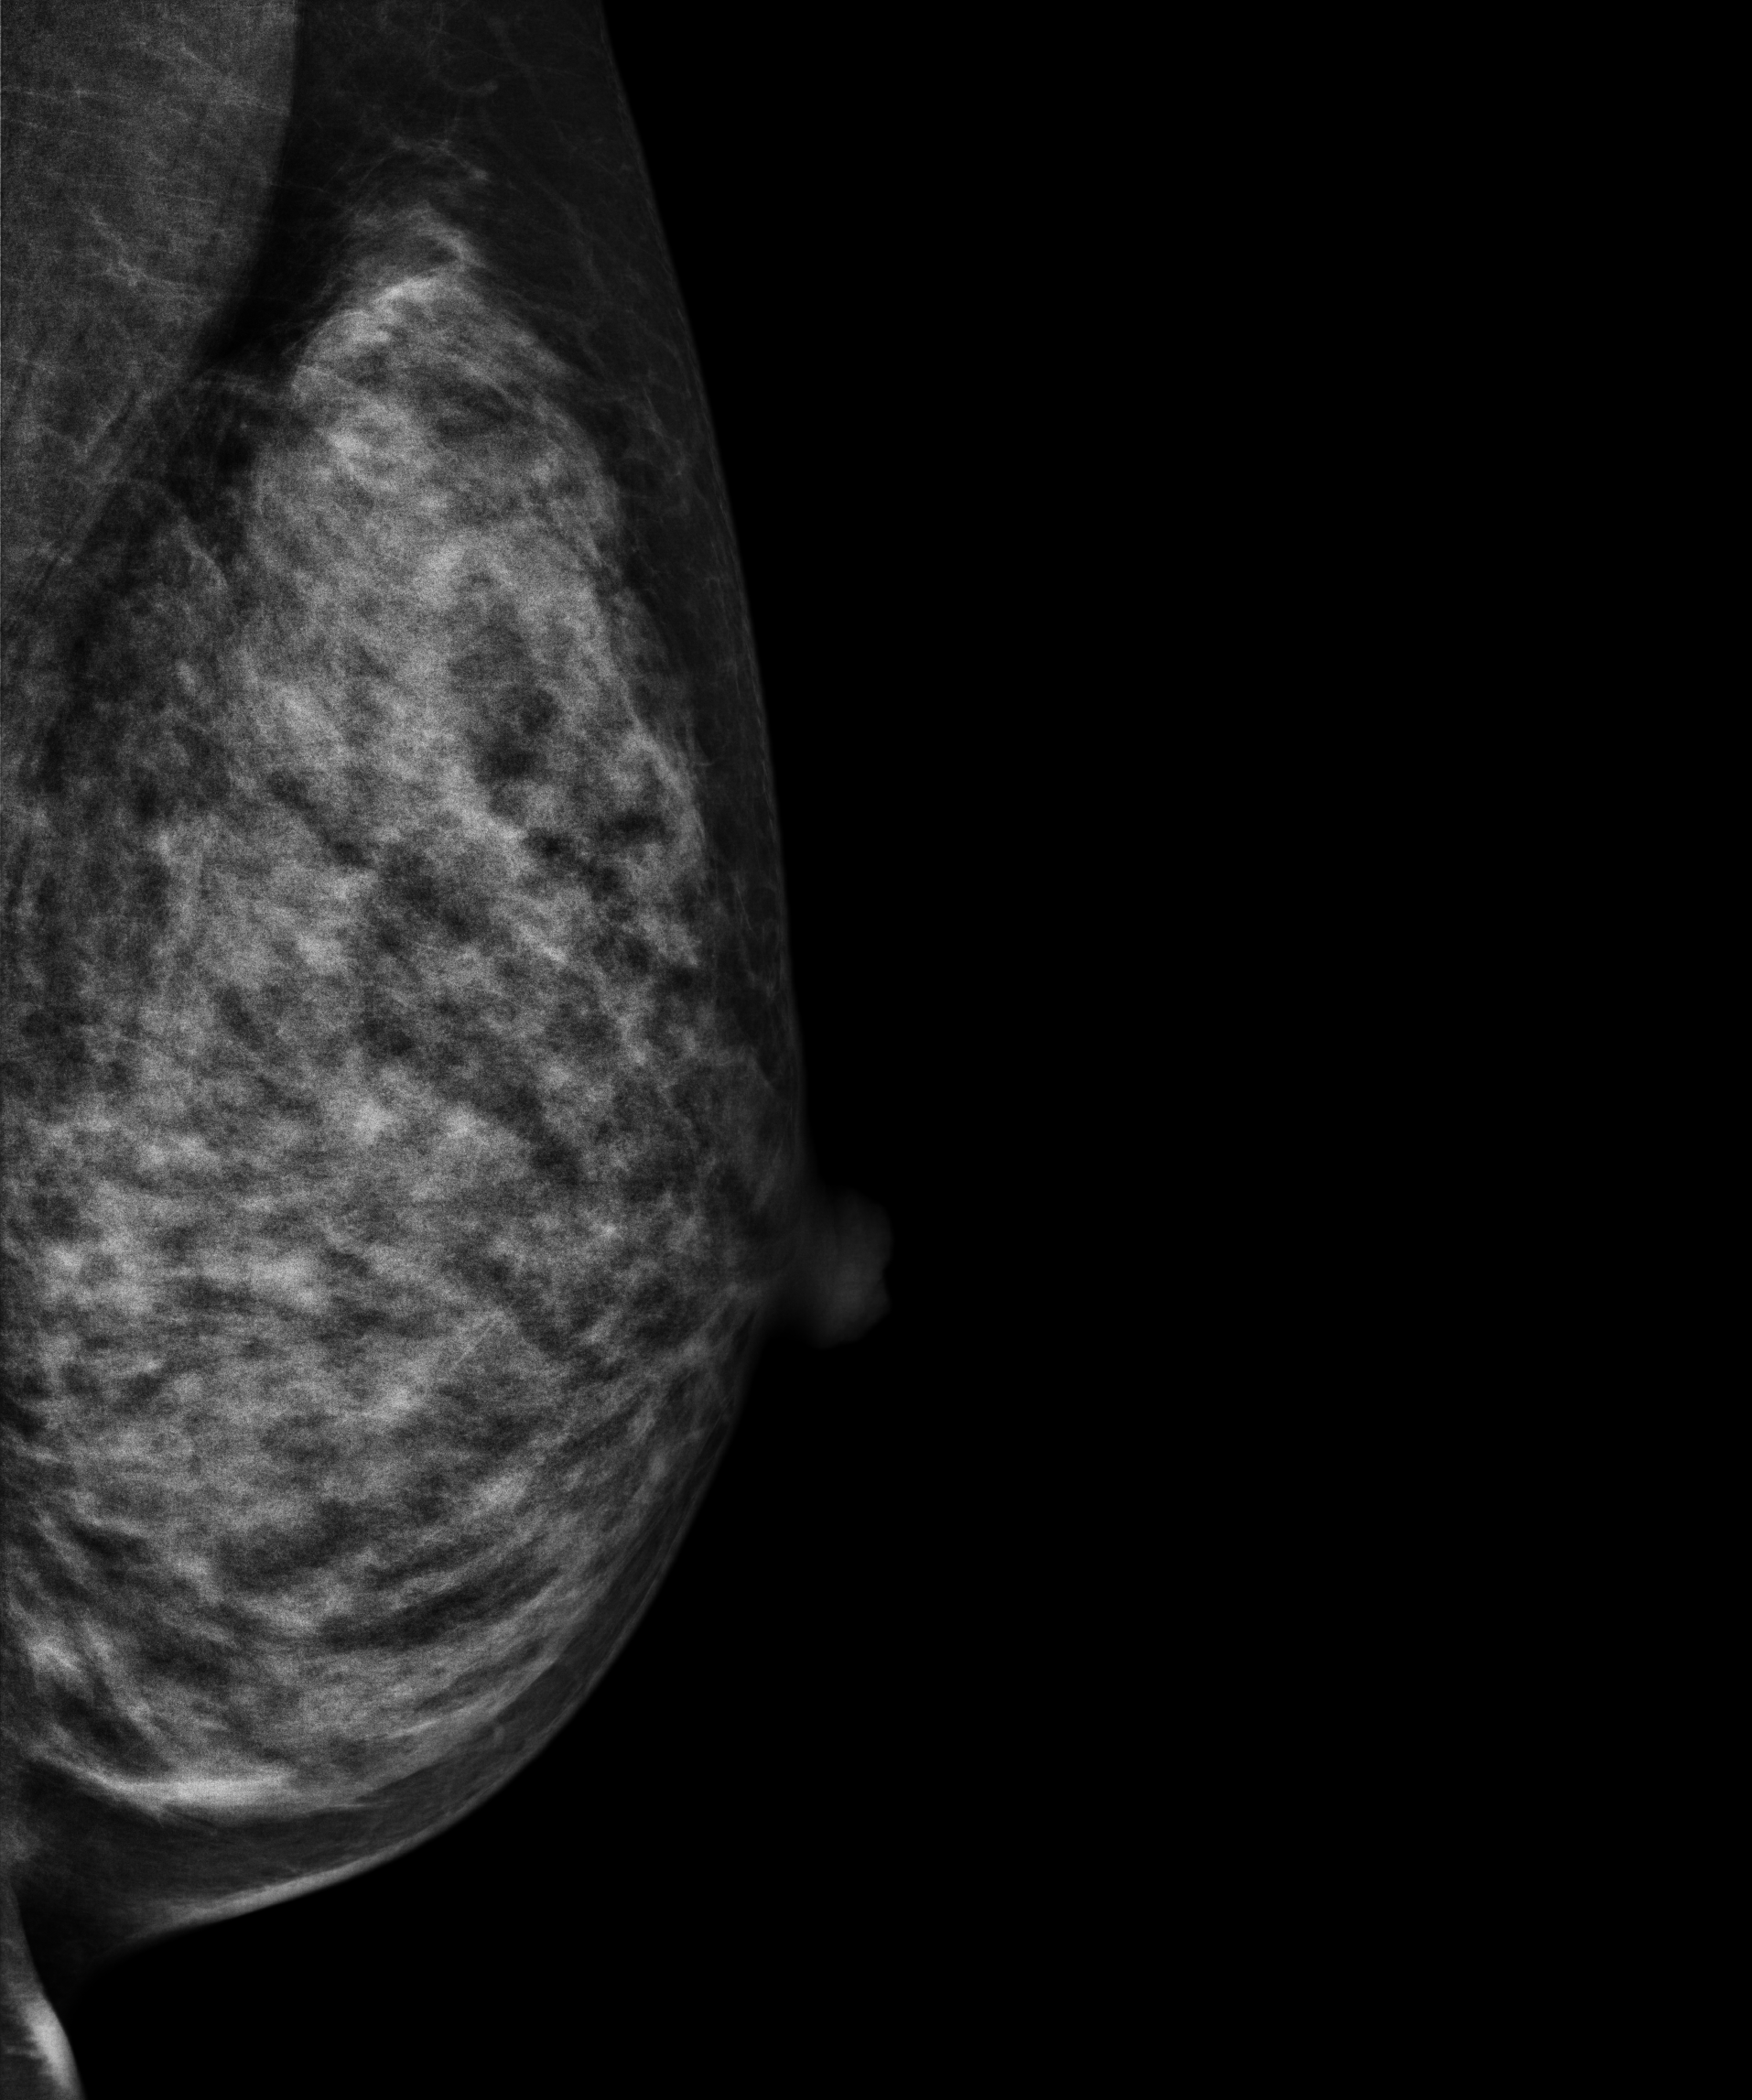
Digital mammography. Left breast, medio-lateral oblique projection. 42-year-old patient.
Contralateral breast — no documented abnormality on this side.